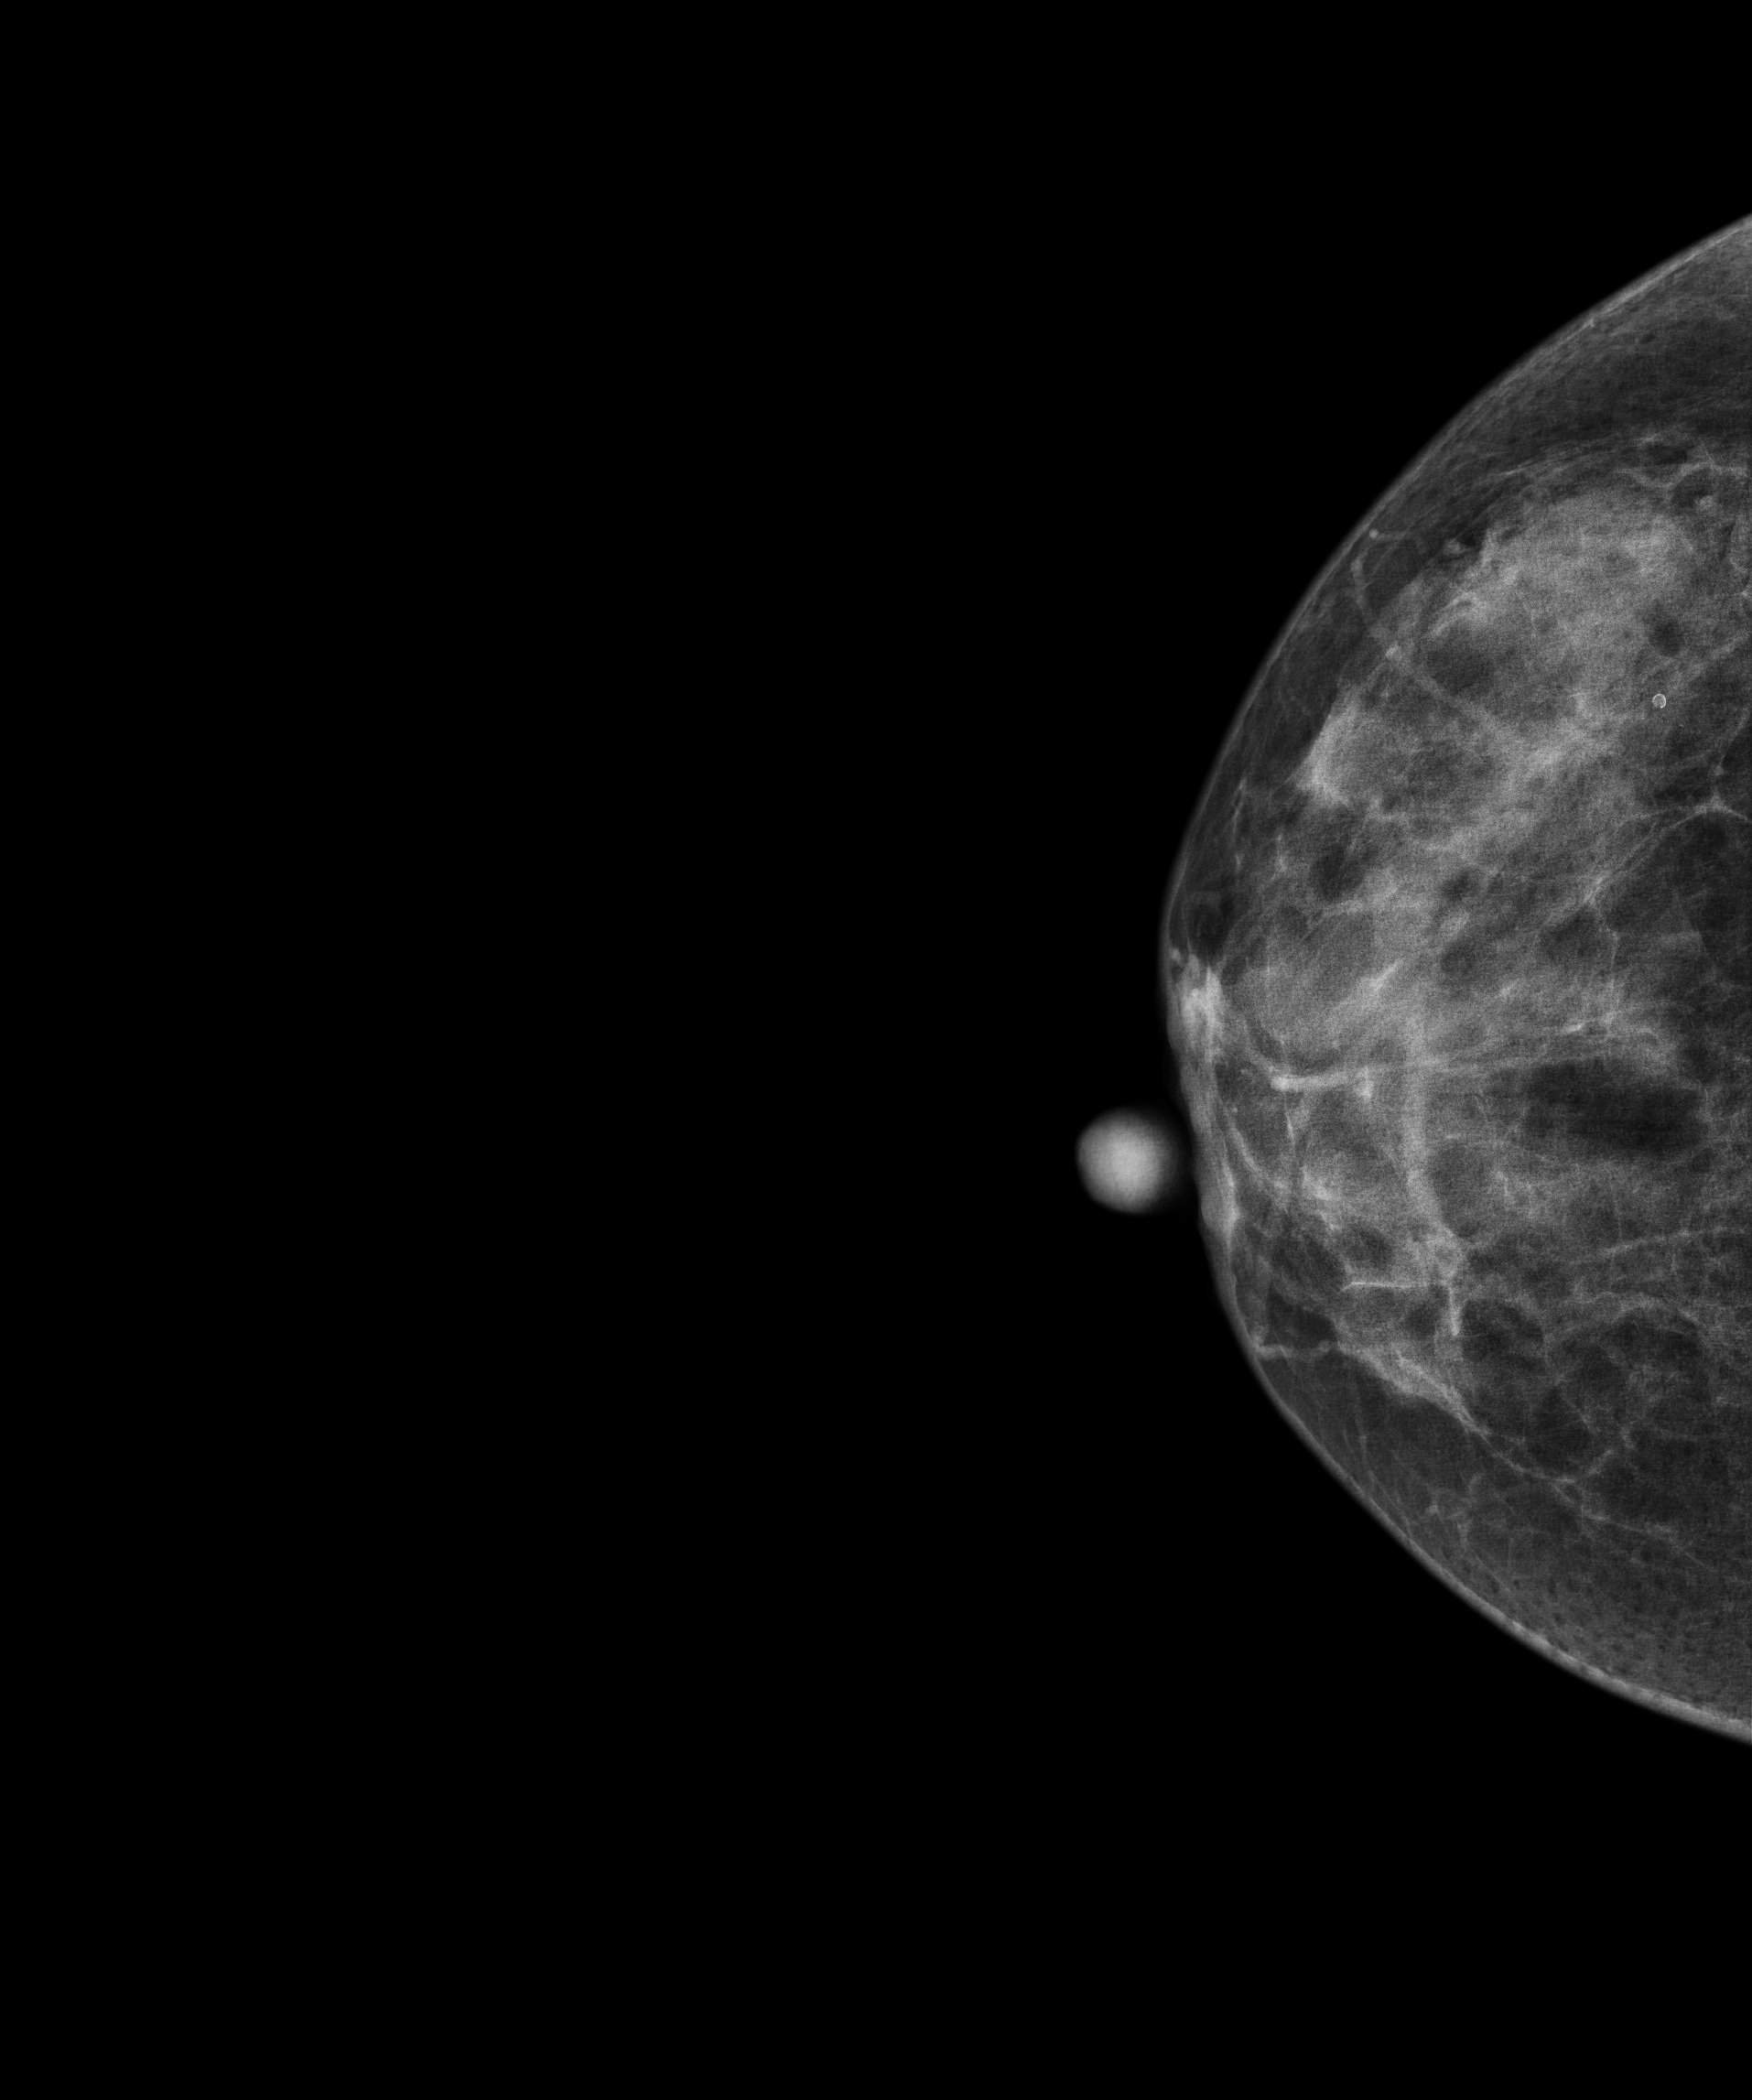
Mammogram — right cranio-caudal. 46 y/o patient.
This breast has a mass, pathology-confirmed malignant. Molecular subtype: luminal B.